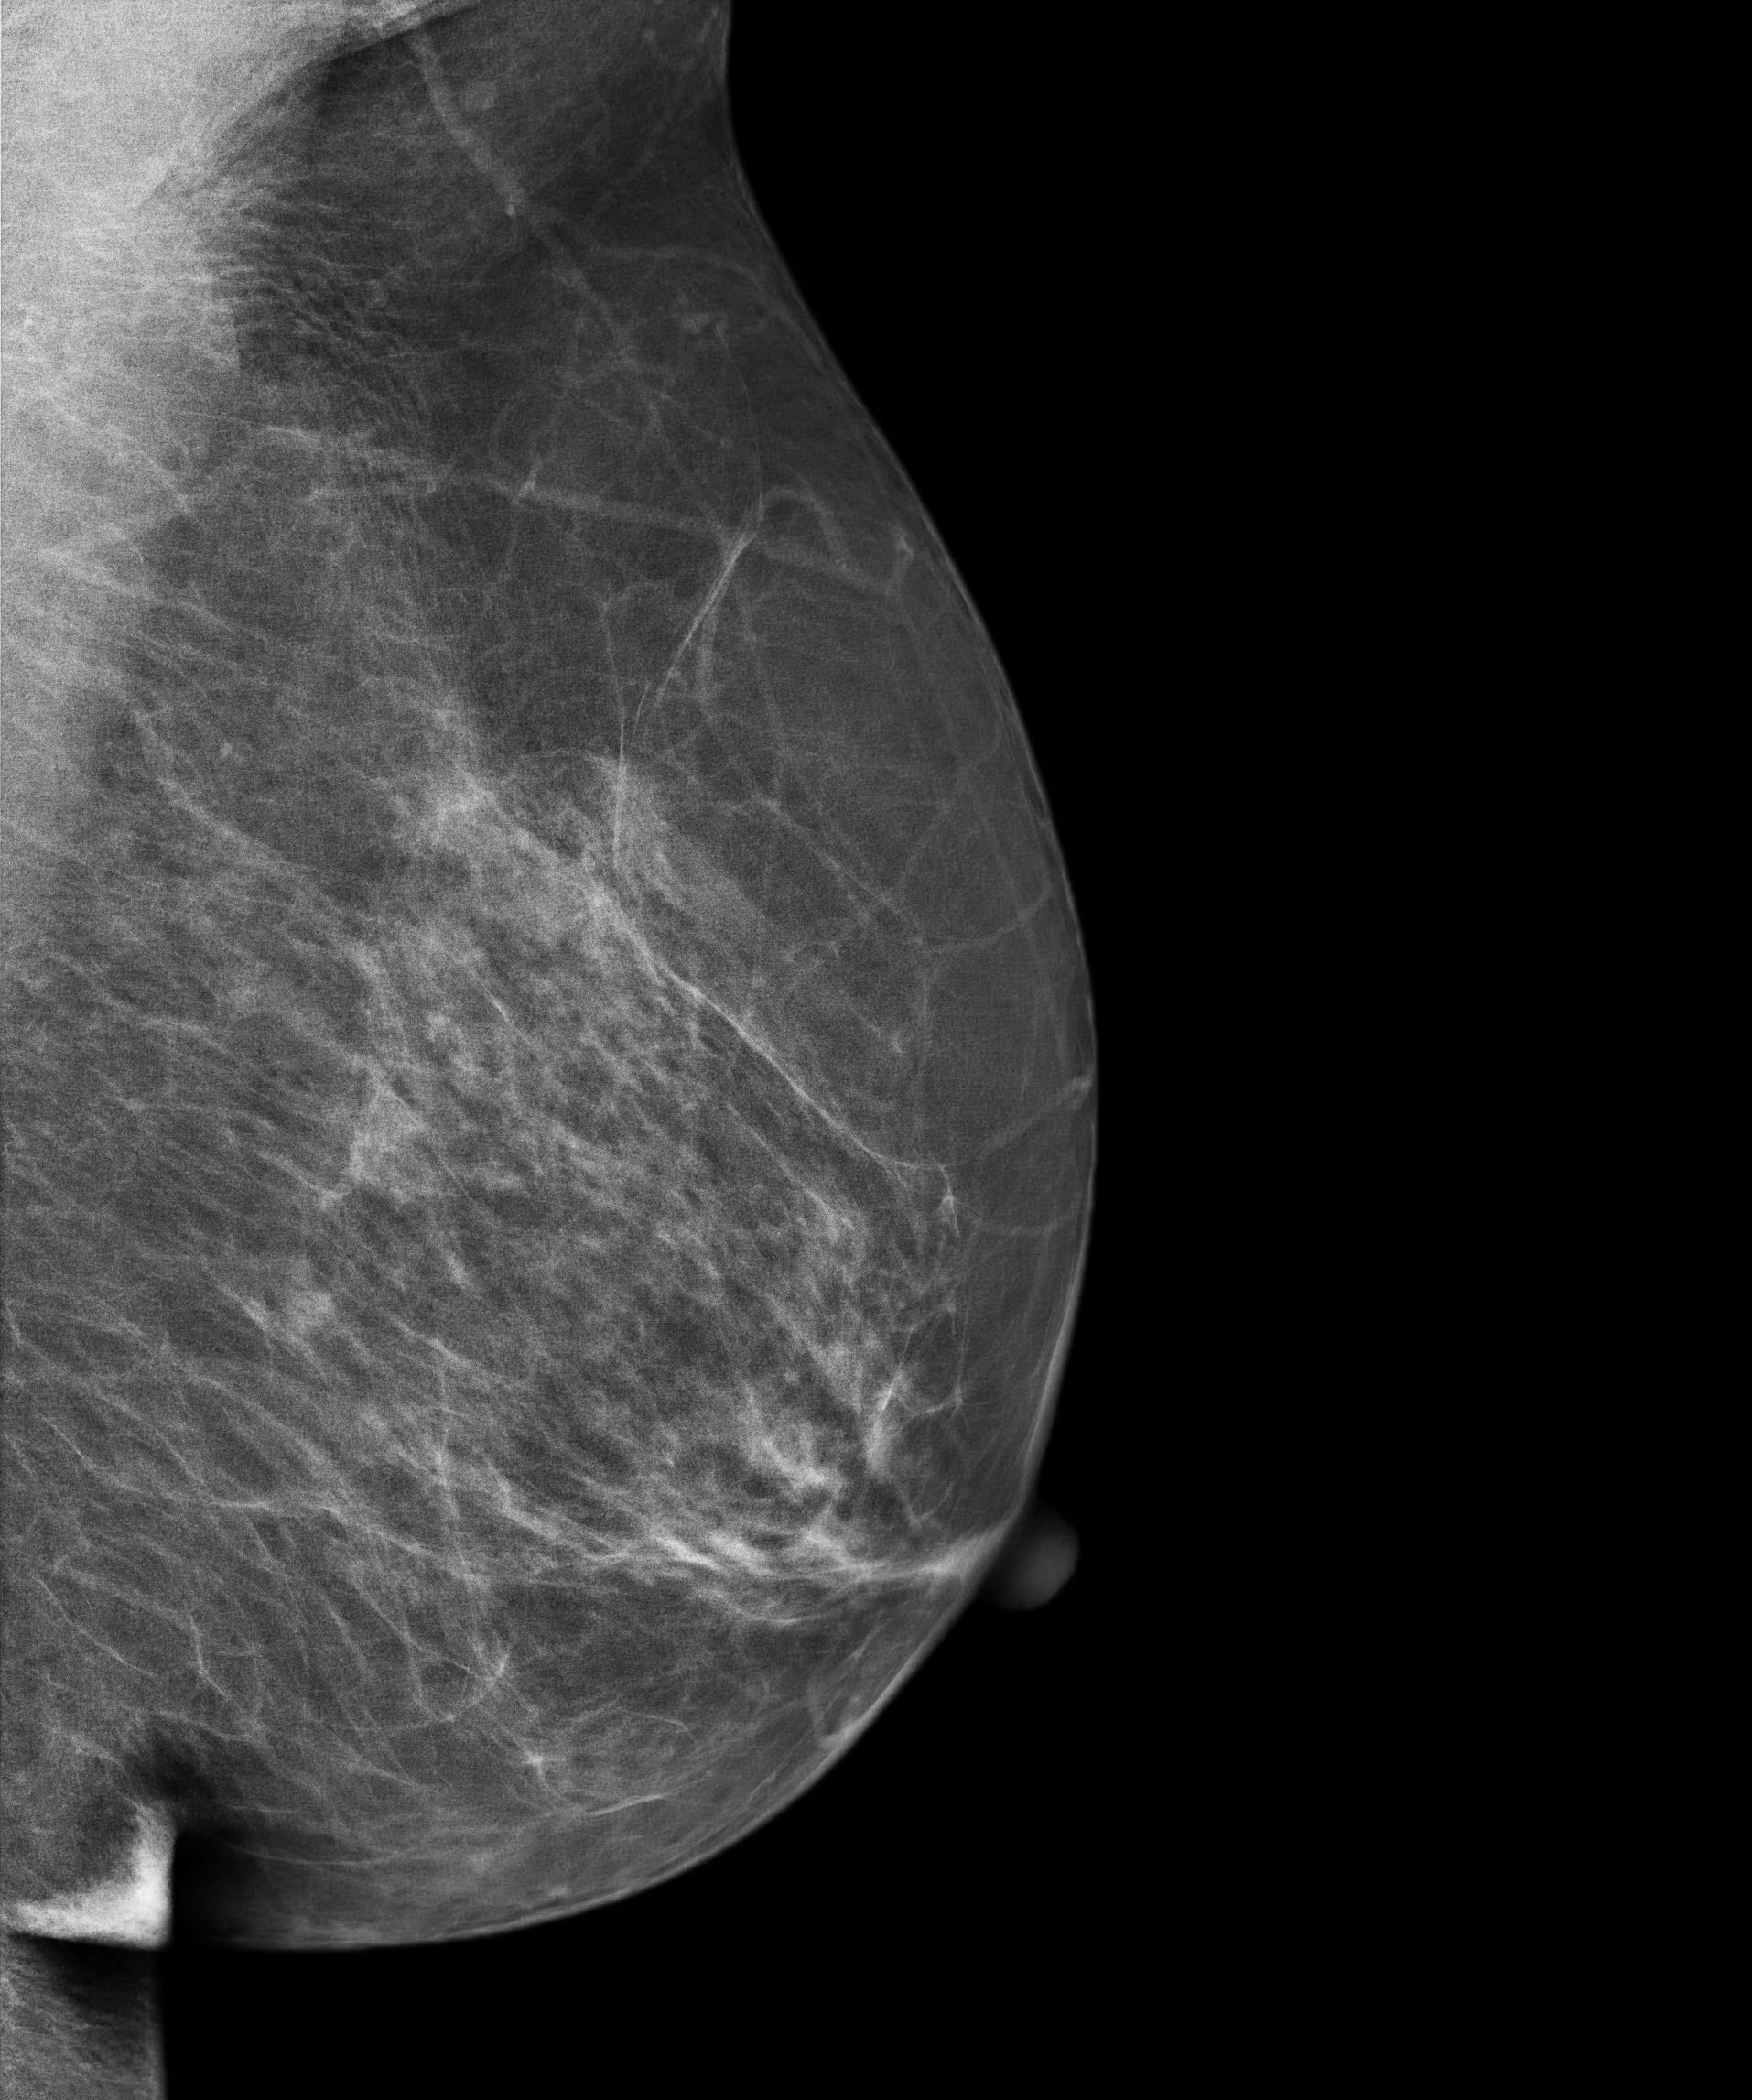
Digital mammography. Left breast, medio-lateral oblique projection. 56-year-old patient.
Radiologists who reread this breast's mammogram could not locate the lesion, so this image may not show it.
This breast has a mass, biopsy-confirmed benign.